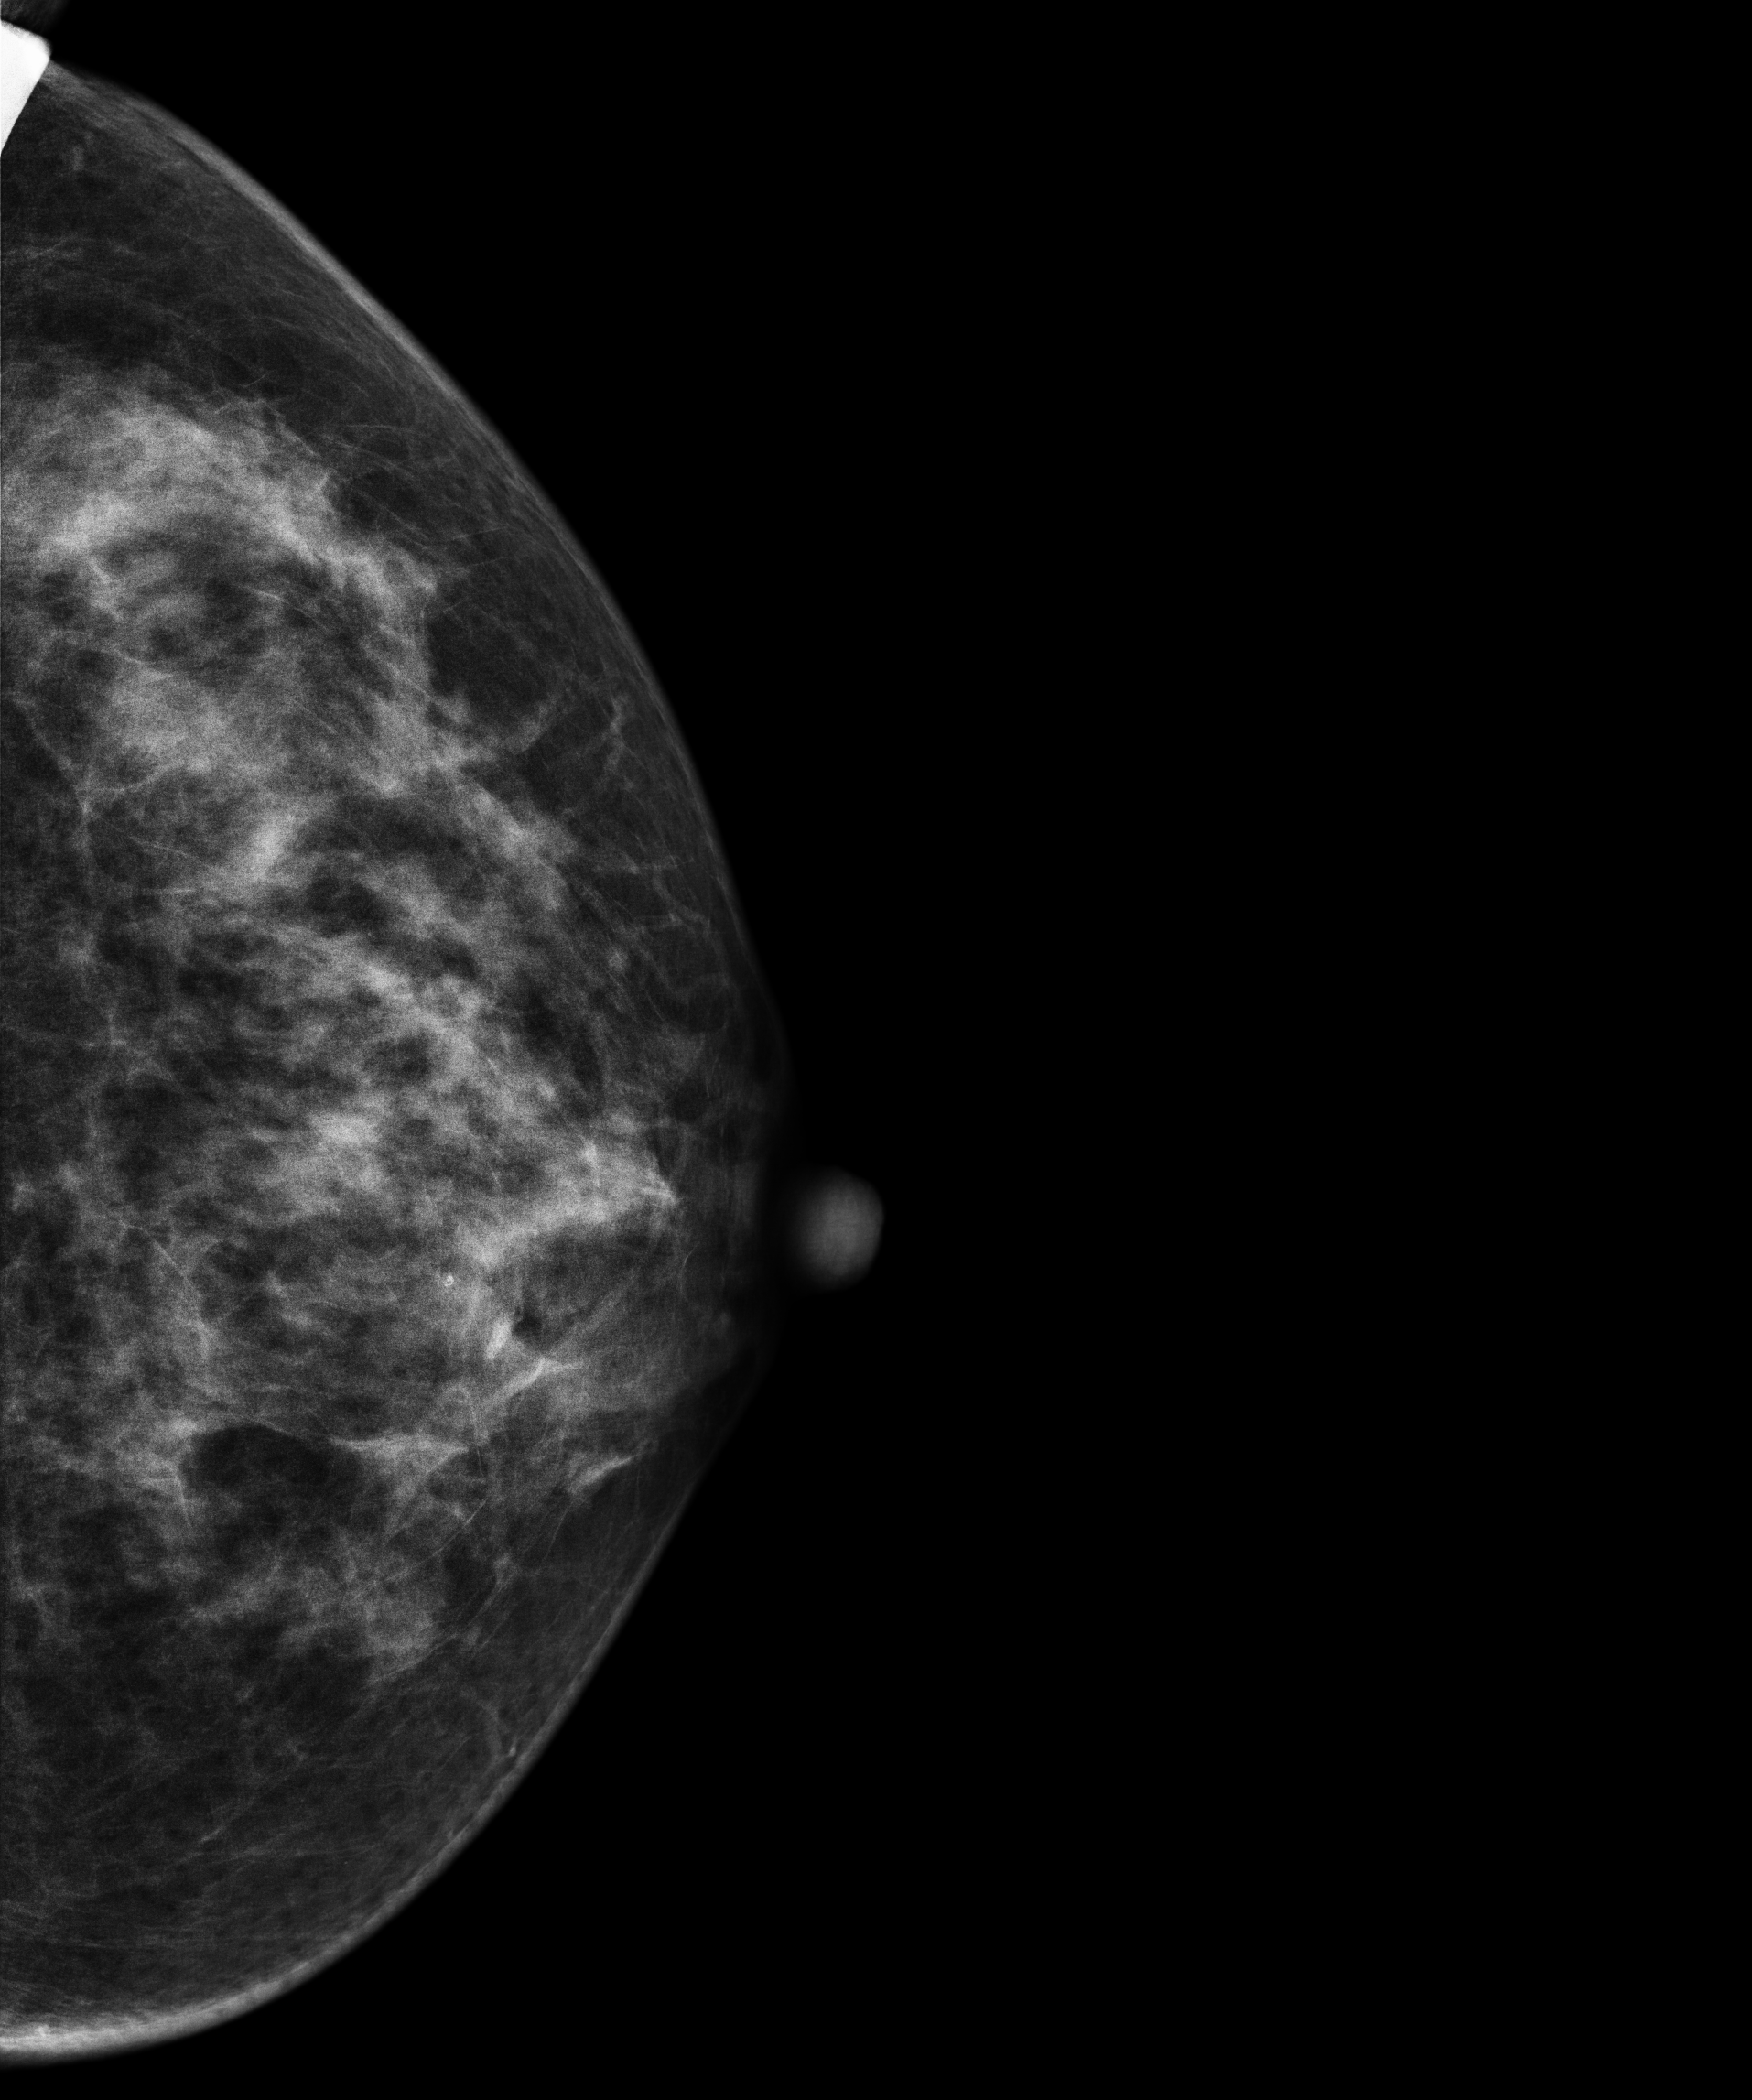
CC mammogram of the left breast. 51 y/o patient.
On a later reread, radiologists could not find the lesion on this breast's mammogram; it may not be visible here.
This breast has a mass and calcifications, biopsy-confirmed benign.